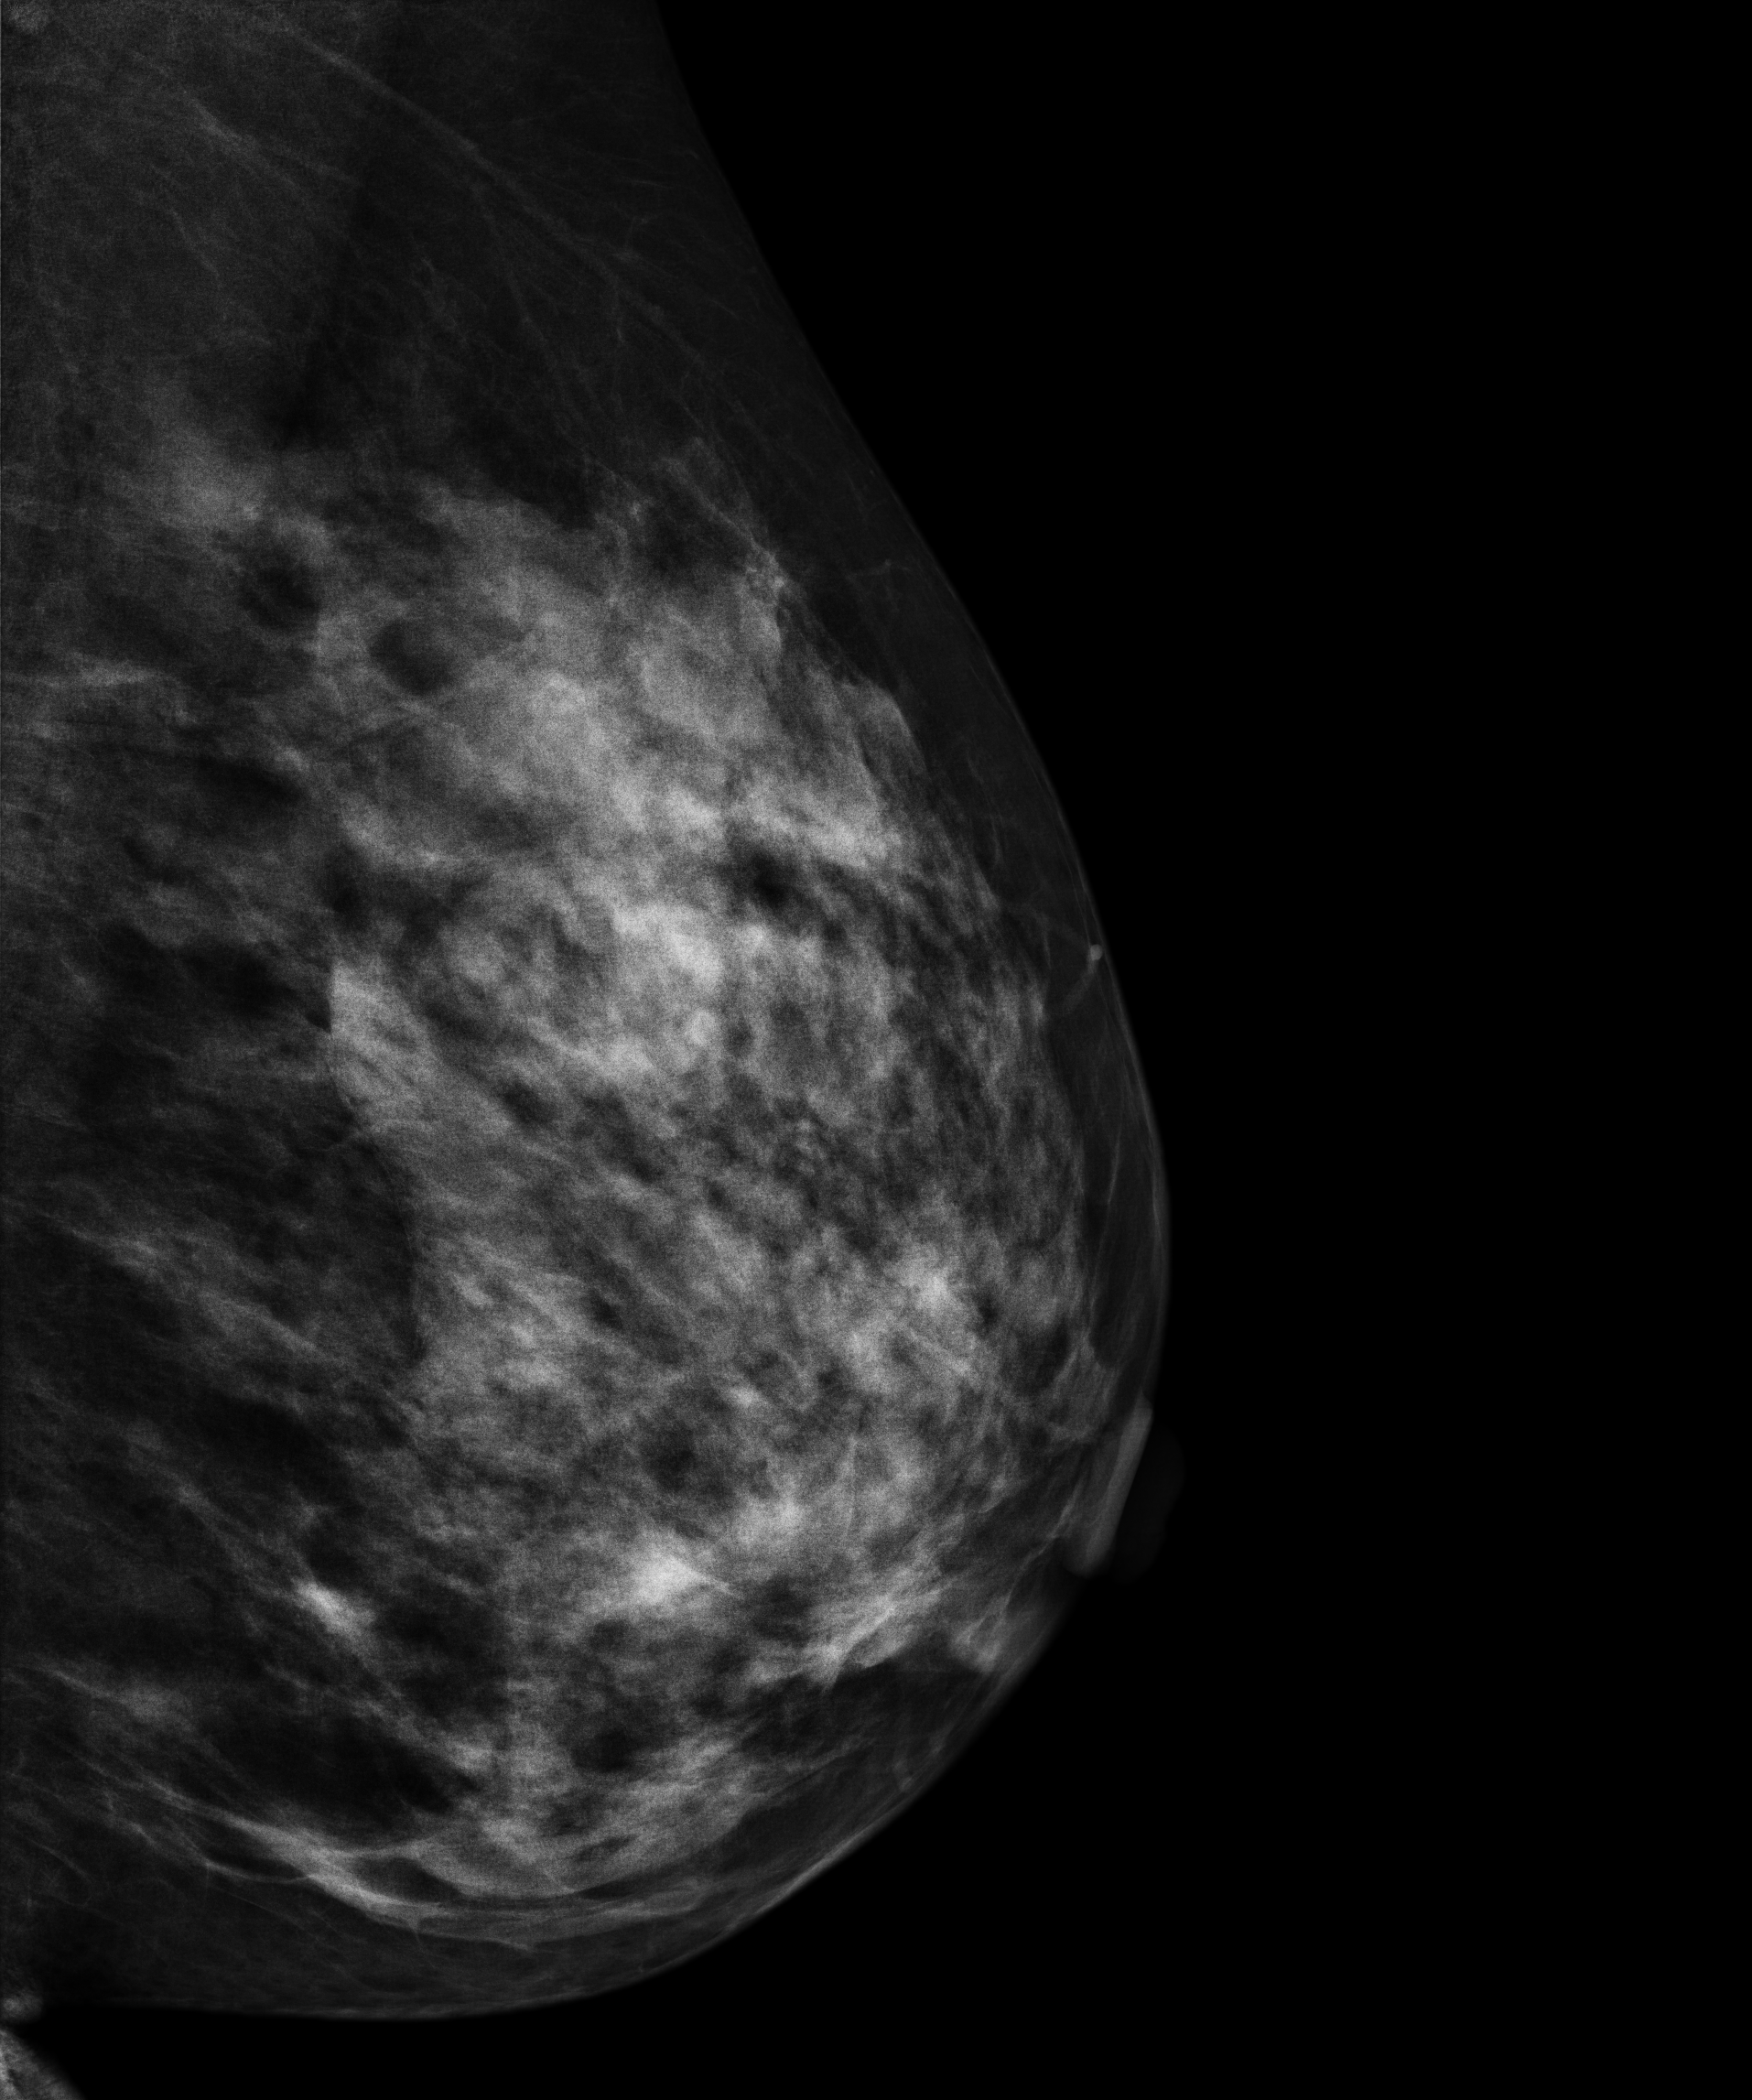
Digital mammography. Left breast, MLO projection. 42 y/o patient.
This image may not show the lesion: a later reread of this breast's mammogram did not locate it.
This breast has a mass, biopsy-proven benign.